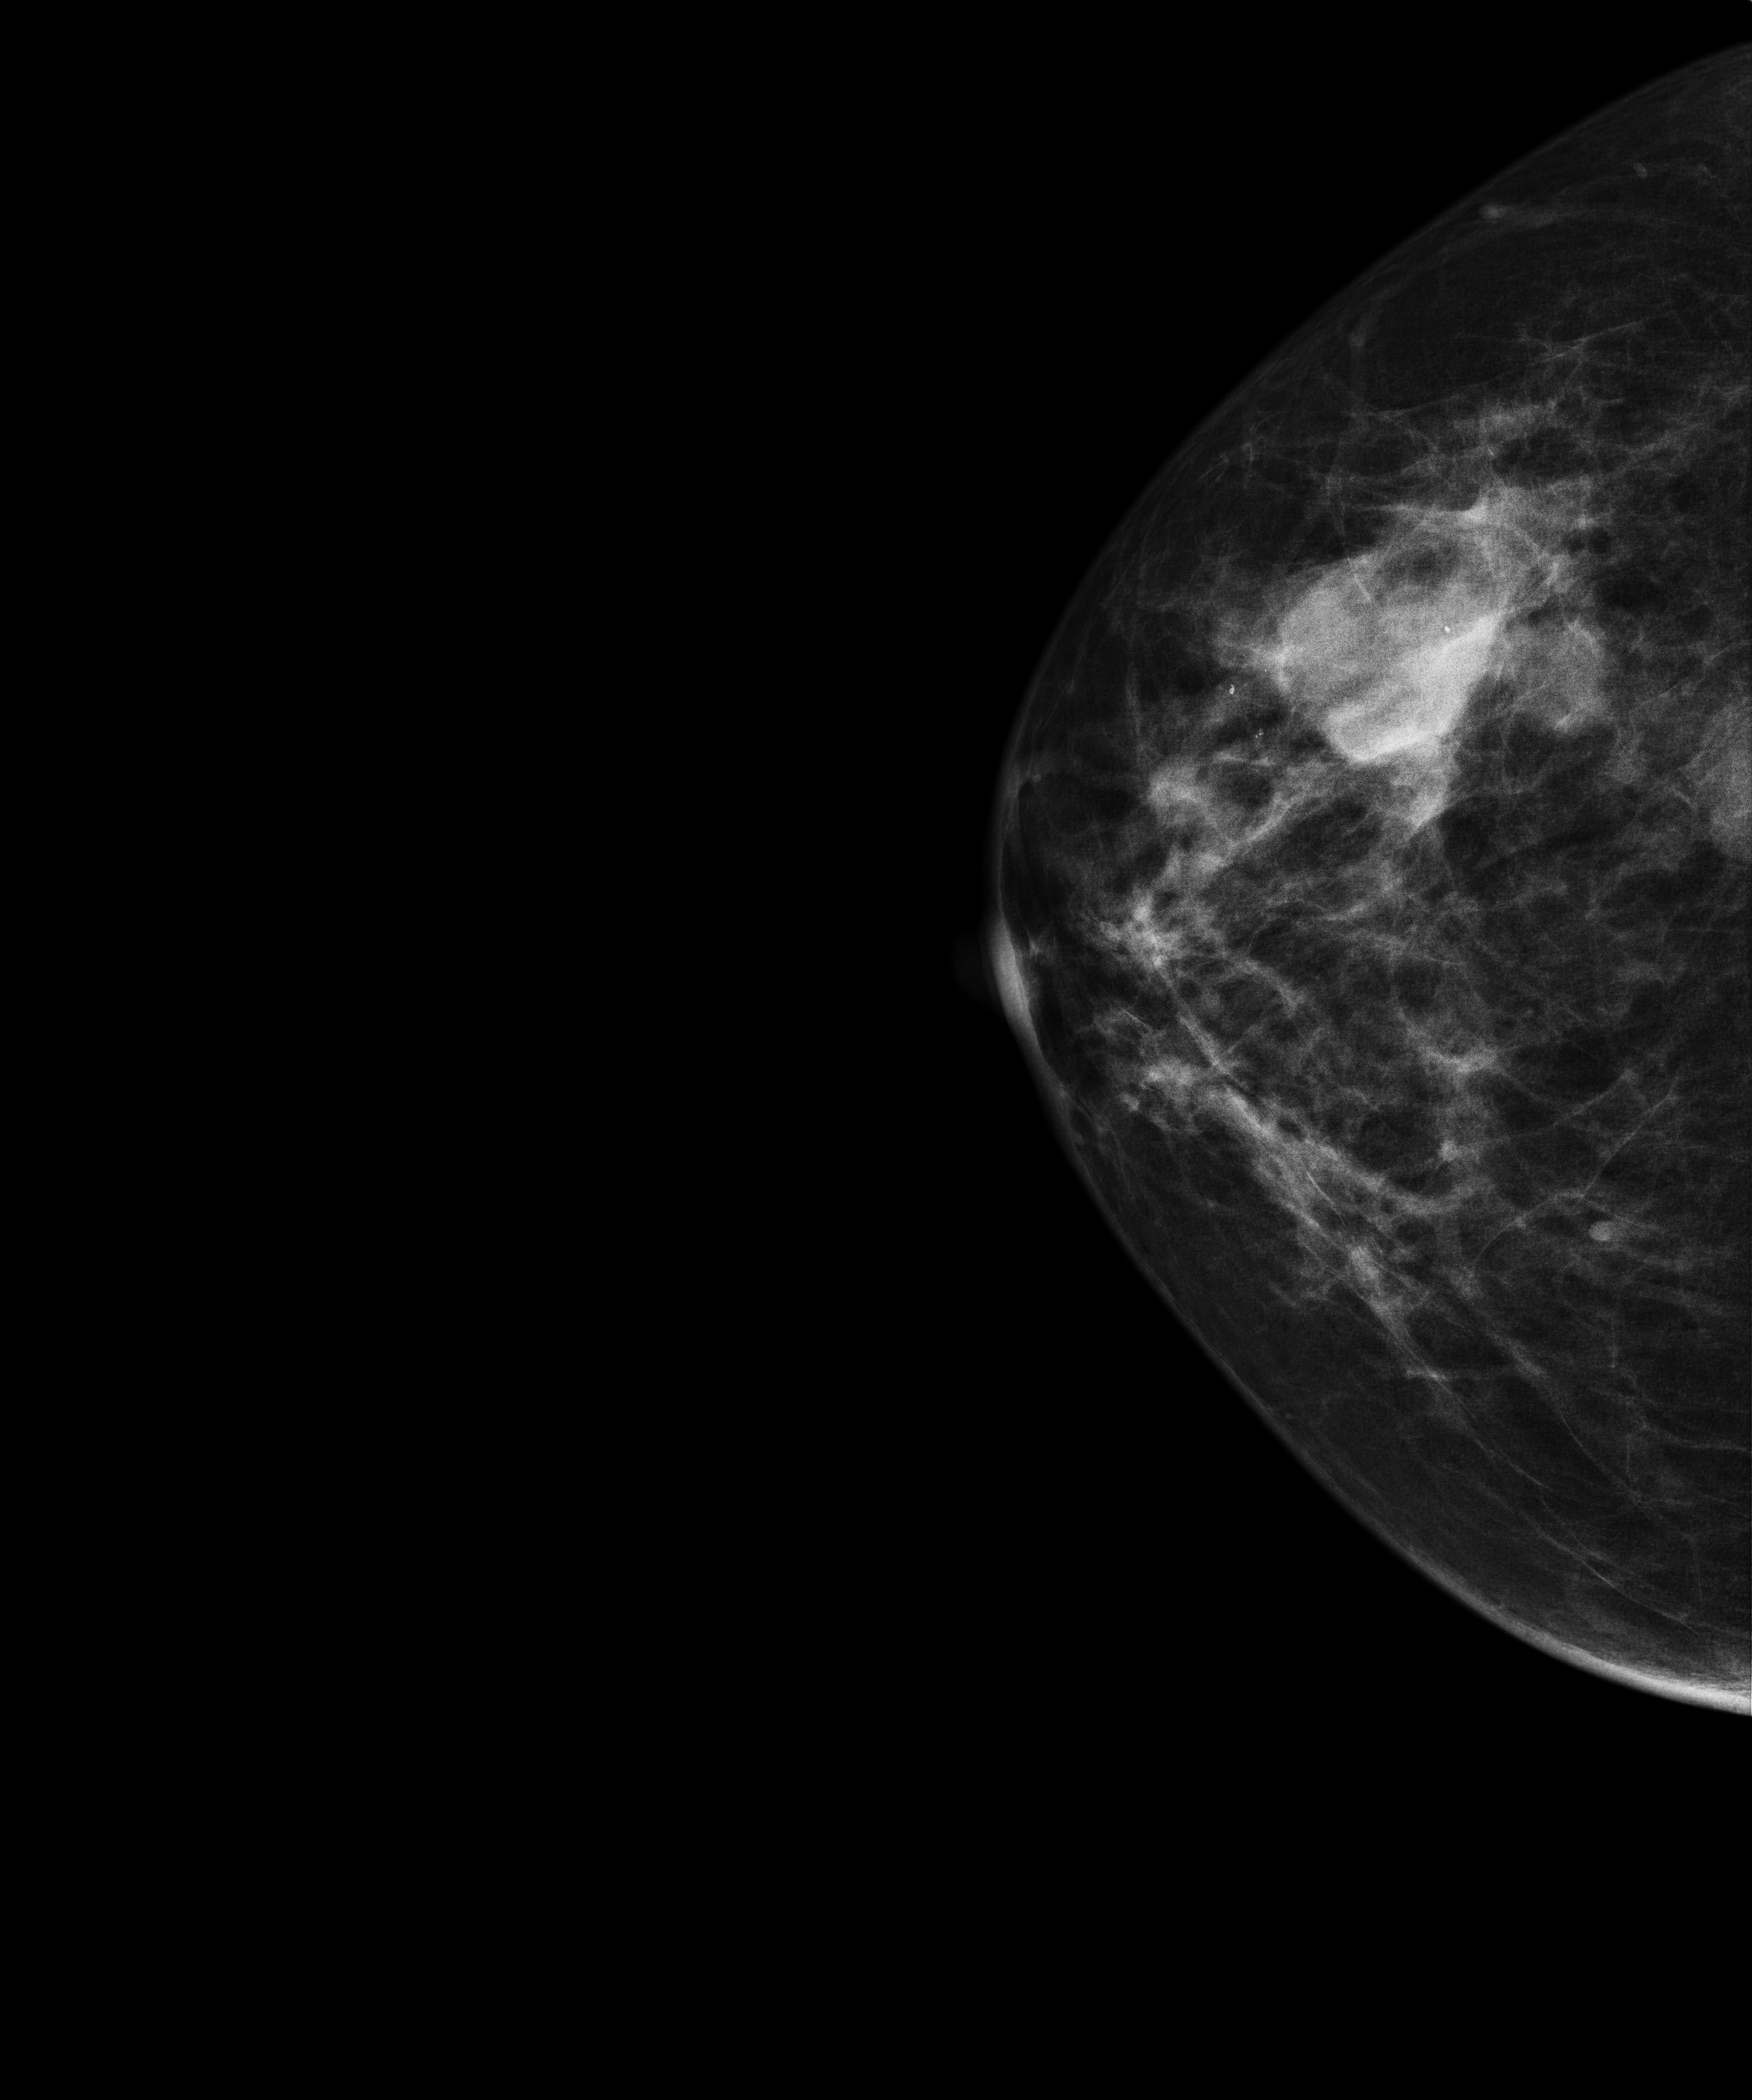
Mammogram — right cranio-caudal. 62 y/o patient.
This breast has a mass, biopsy-proven malignant. Molecular subtype: luminal A.